Digital mammography. Left breast, medio-lateral oblique projection. 33 y/o patient.
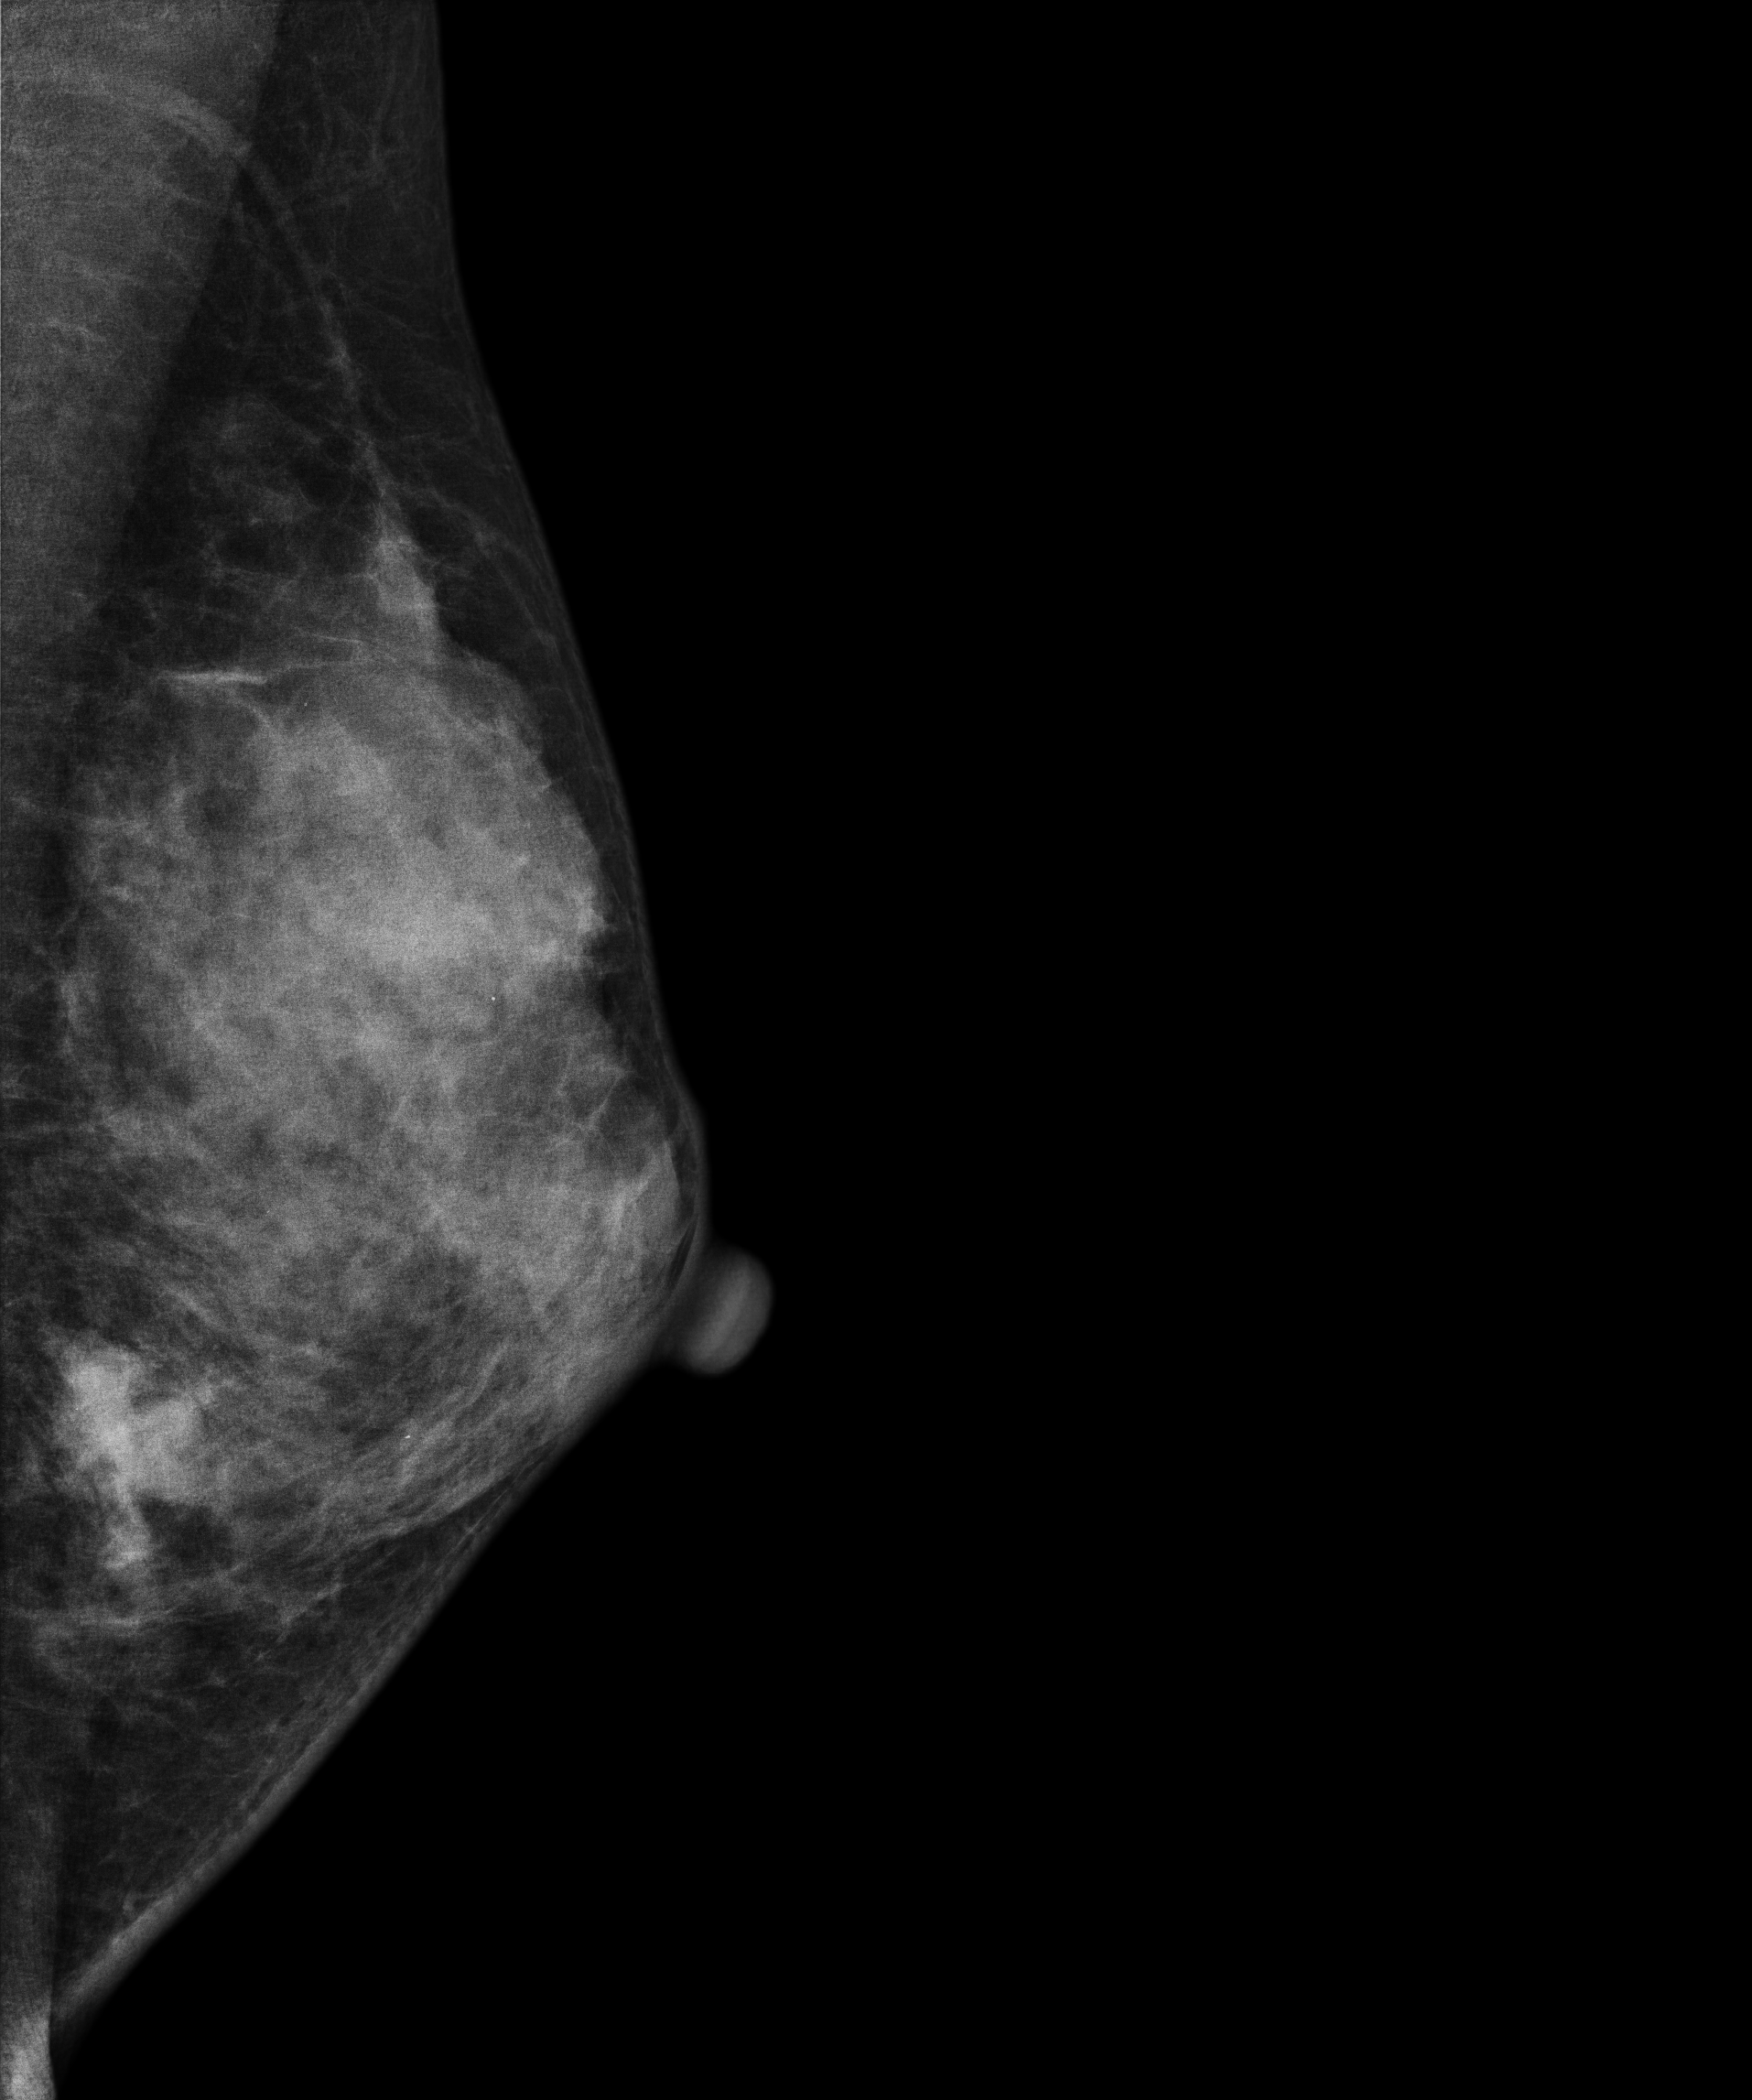
This breast has a mass, biopsy-confirmed malignant.